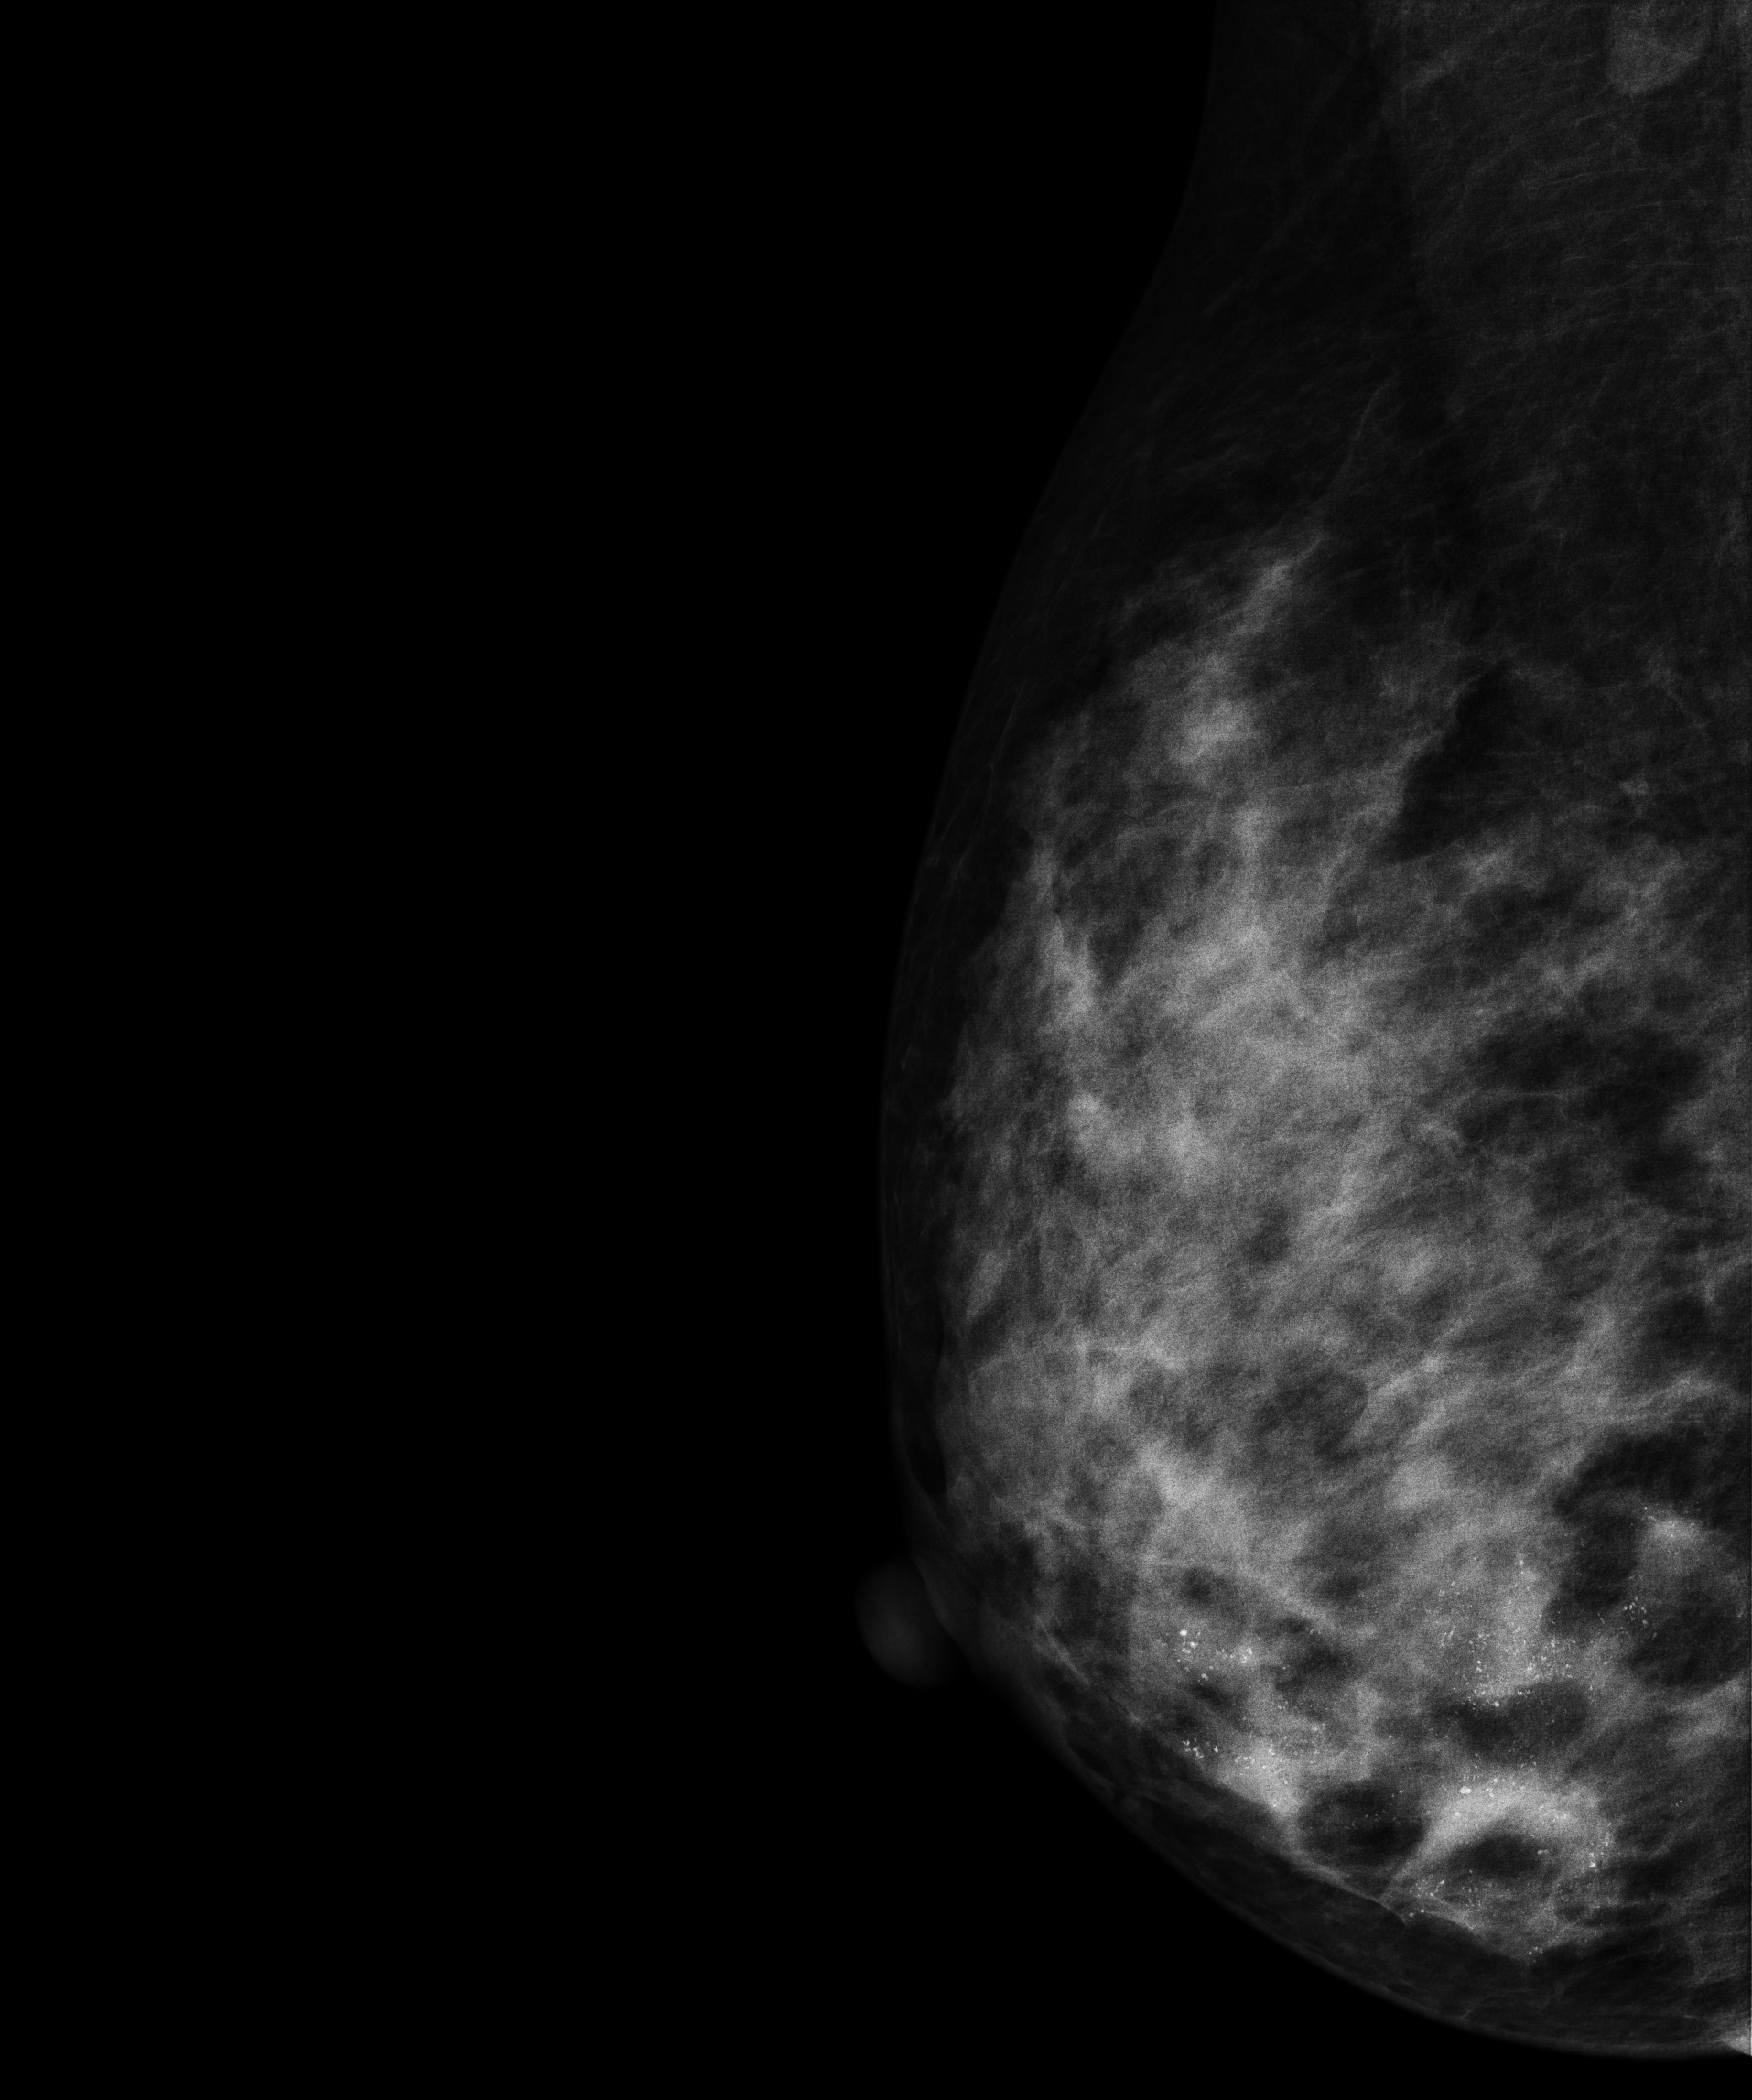
Mammogram, right breast, MLO view. 34 y/o patient.
This breast has calcifications, pathology-confirmed malignant. Molecular subtype: HER2-enriched.